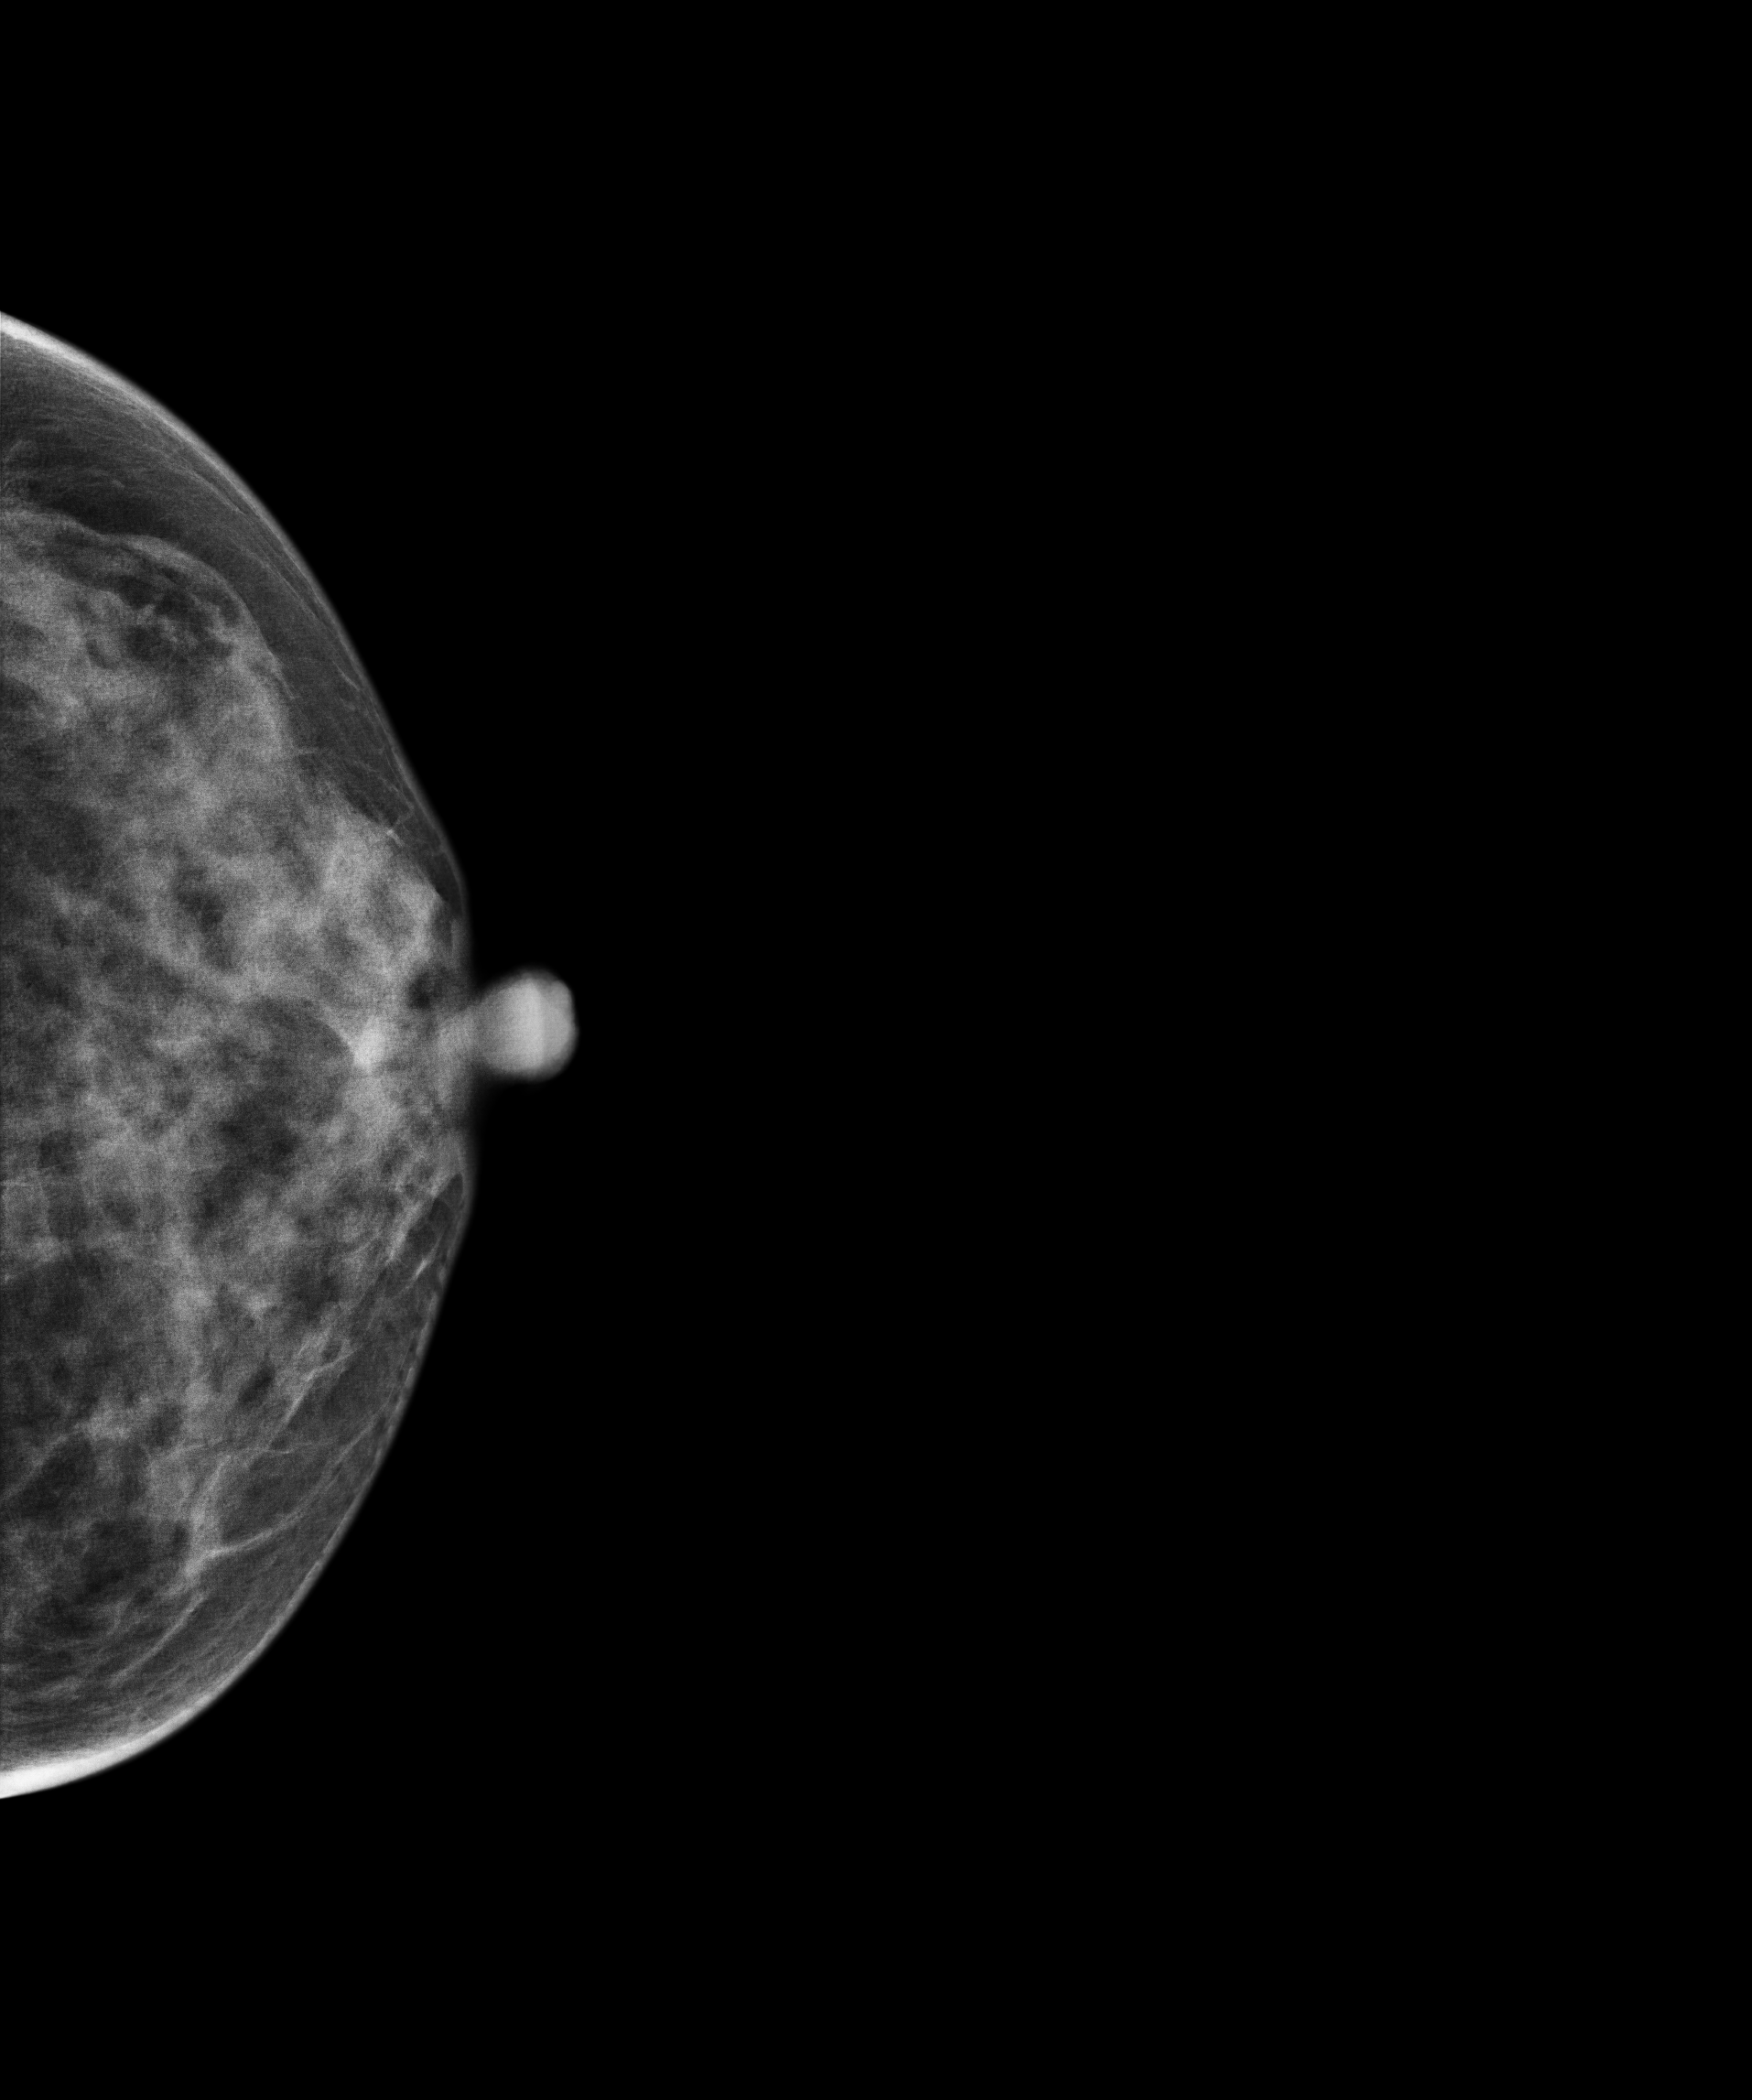
CC mammogram of the left breast. Patient age 30.
Contralateral breast — no documented abnormality on this side.